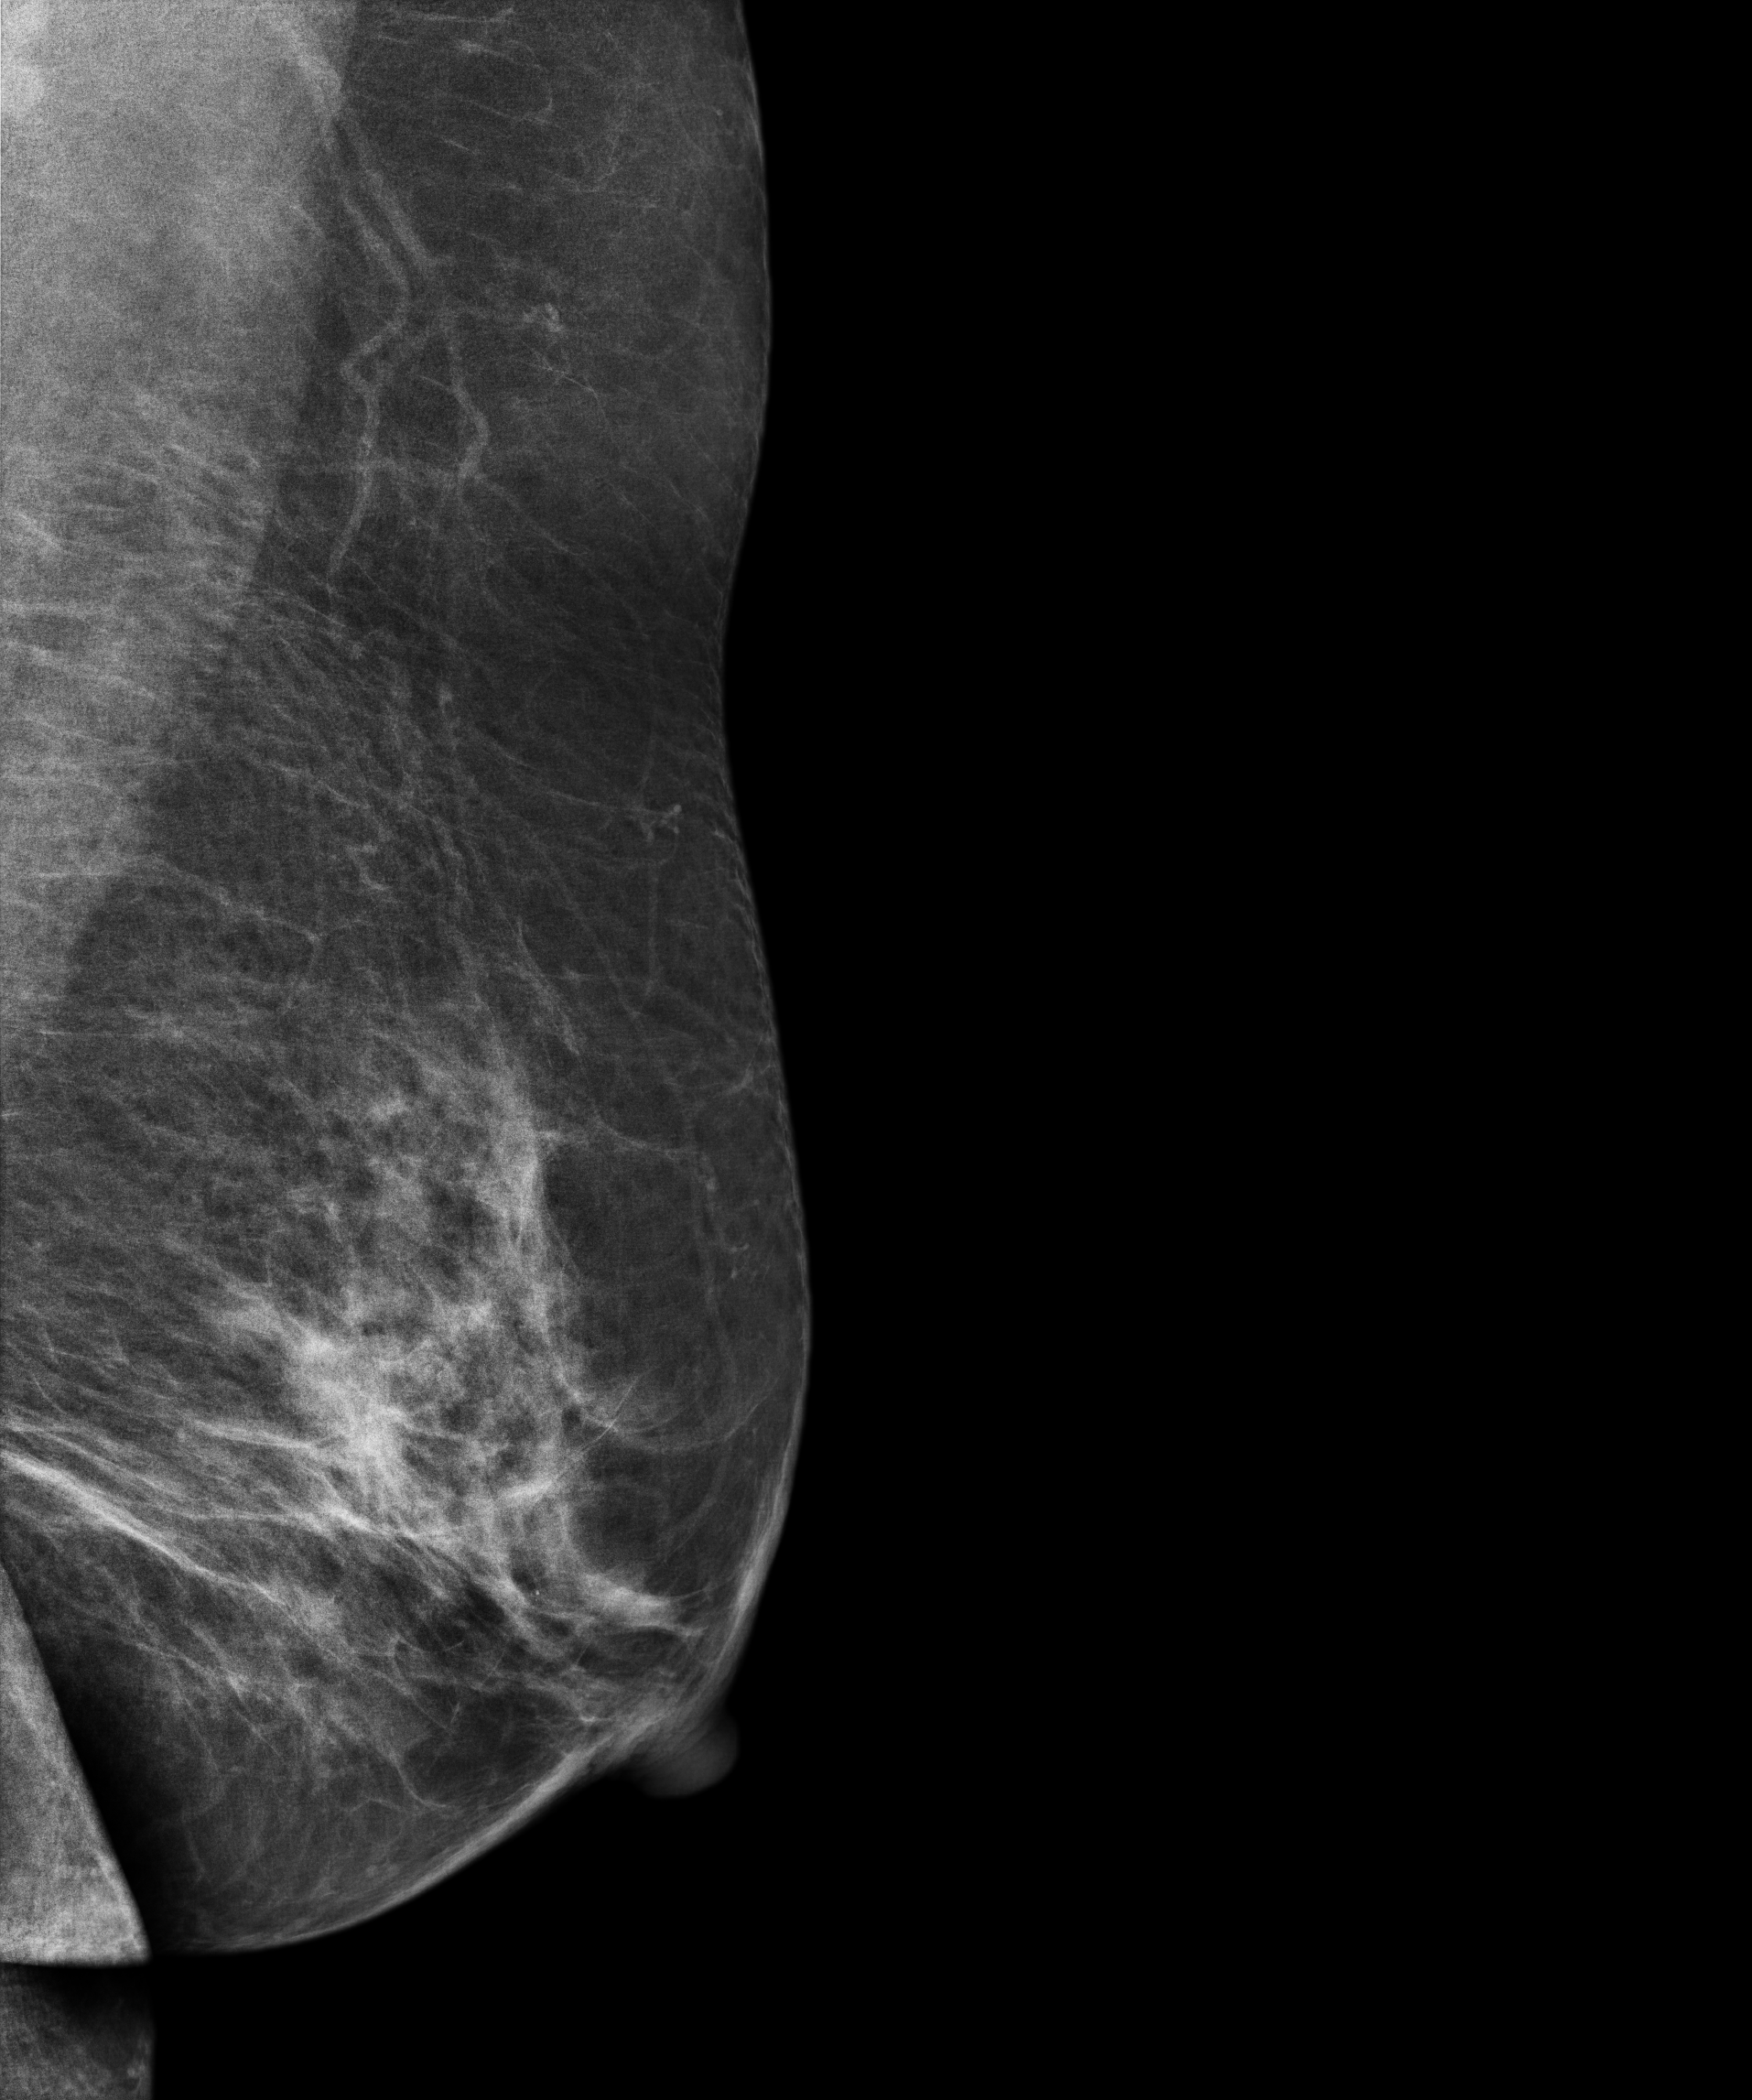
Mammogram, left breast, MLO view. 66-year-old patient.
Contralateral breast — no documented abnormality on this side.